Right-breast mammogram, CC. 47 y/o patient.
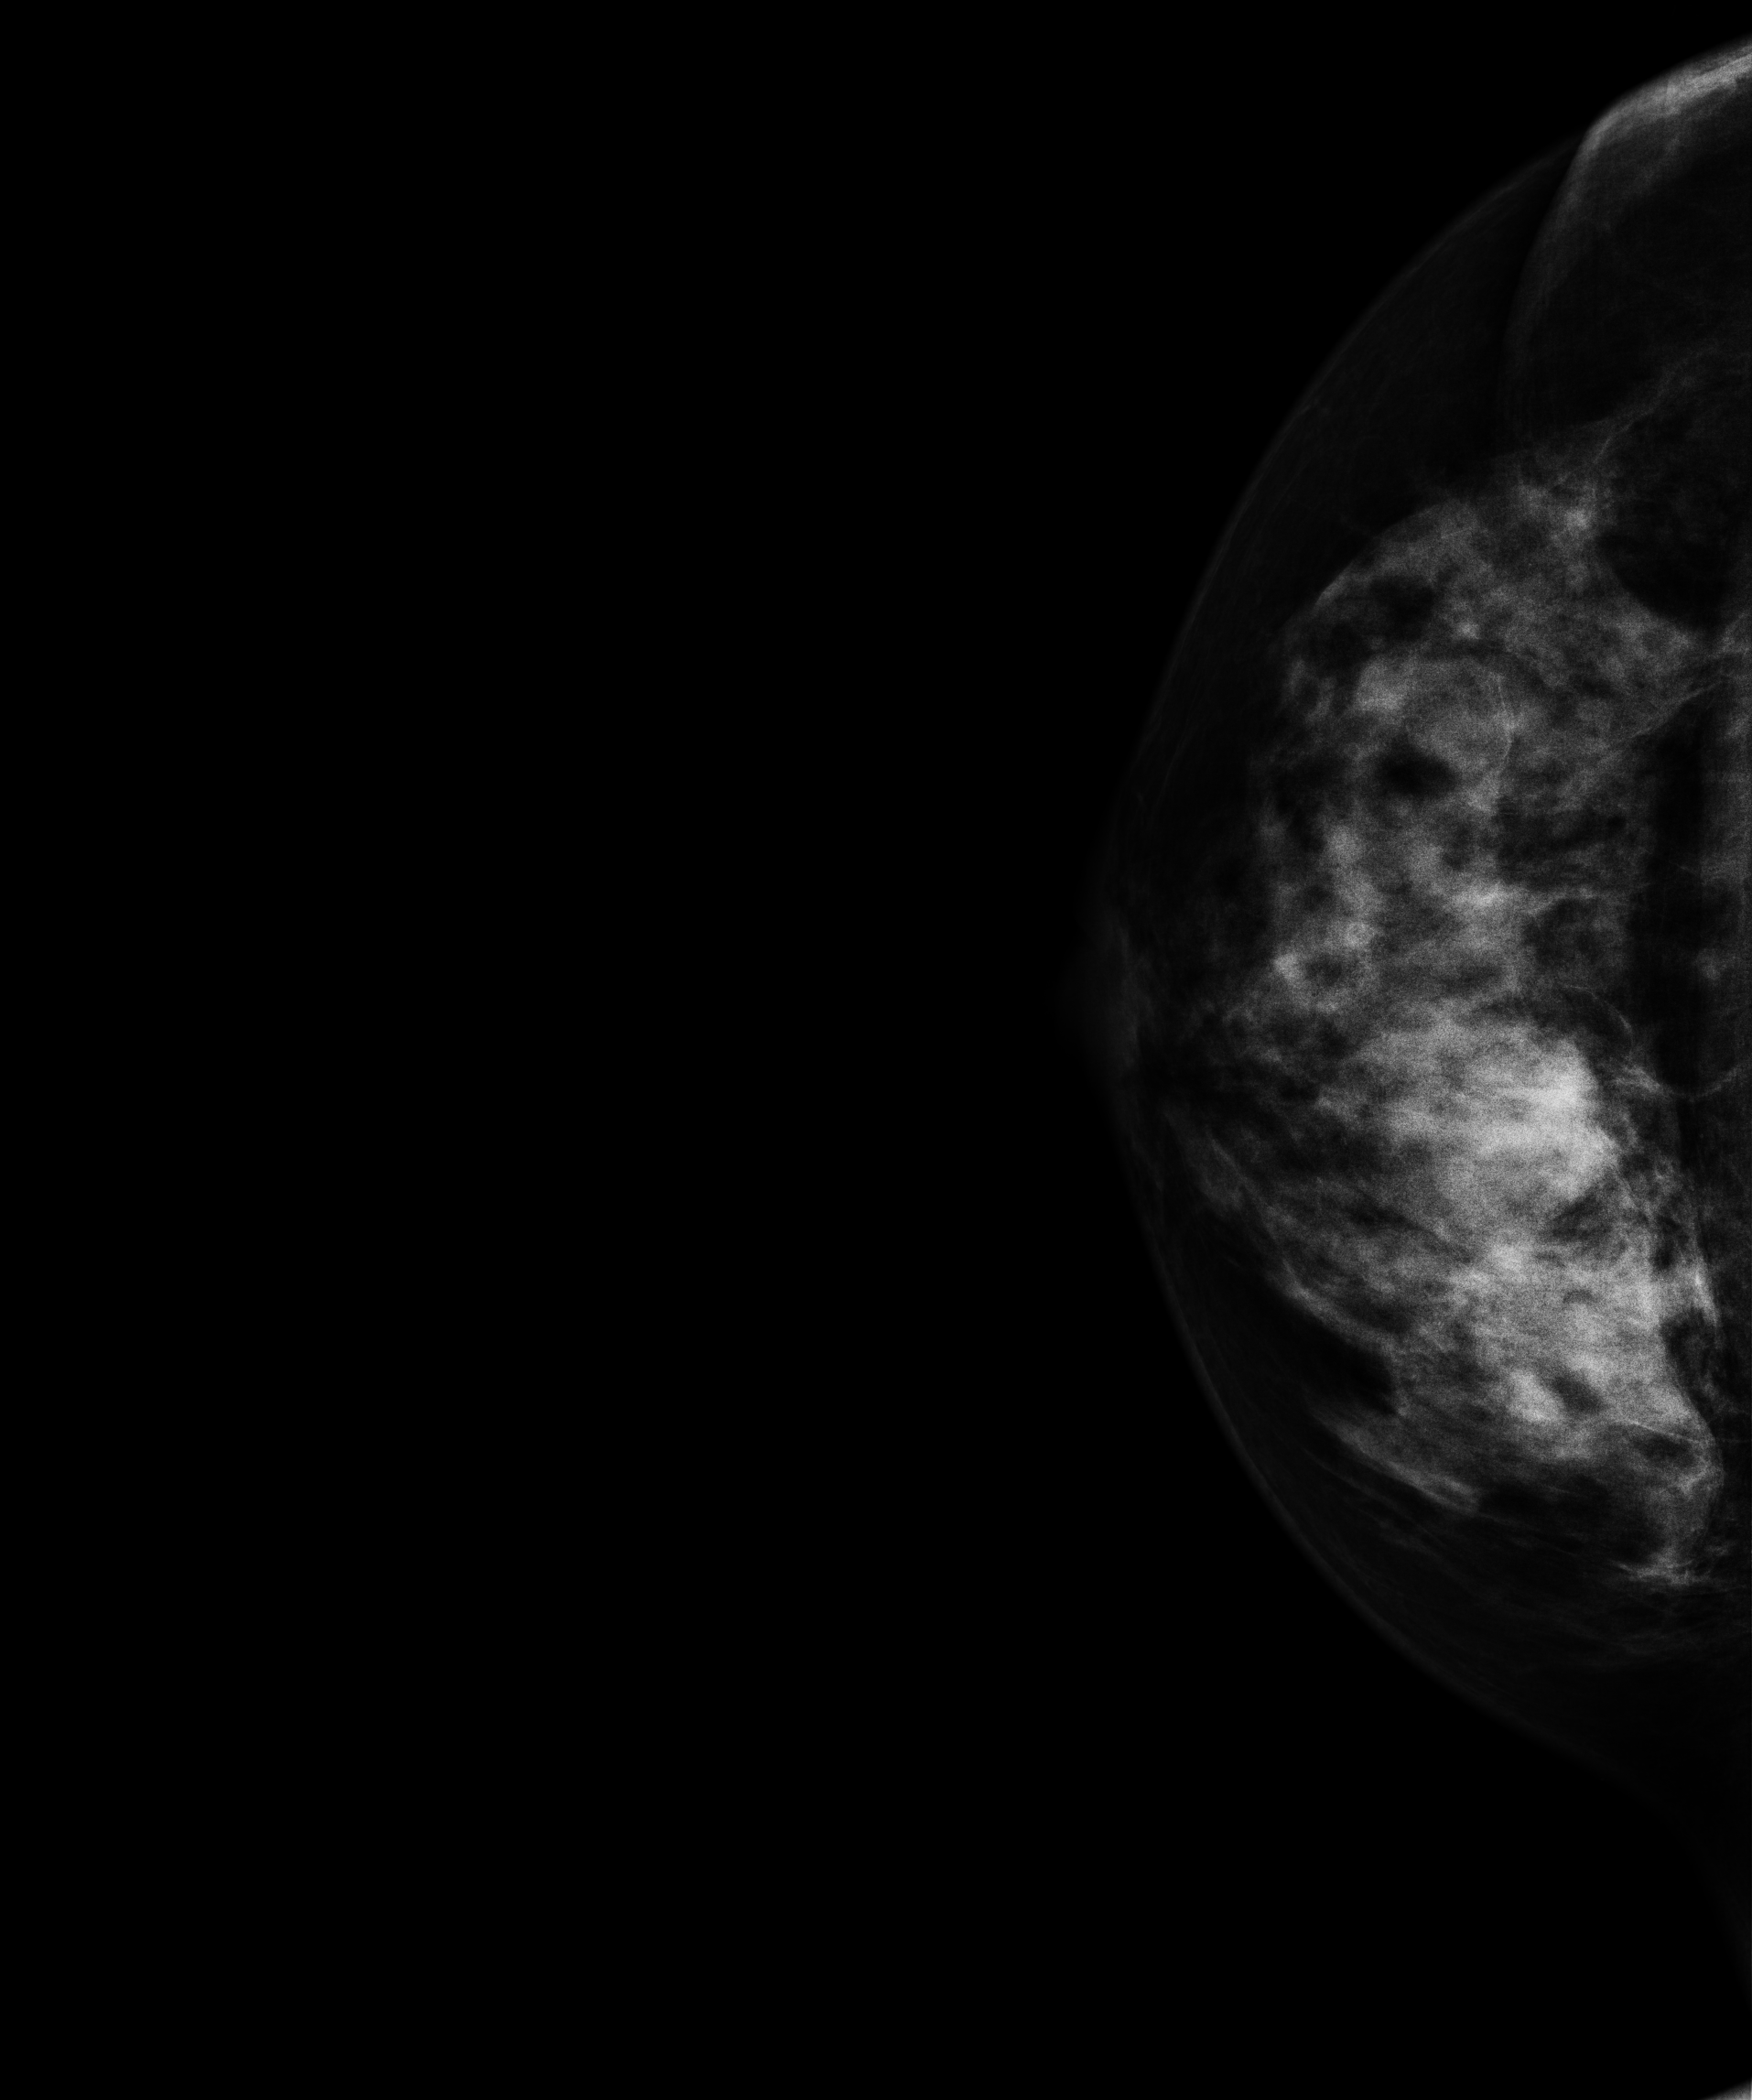
This breast has a mass, pathology-confirmed malignant. Molecular subtype: luminal B.